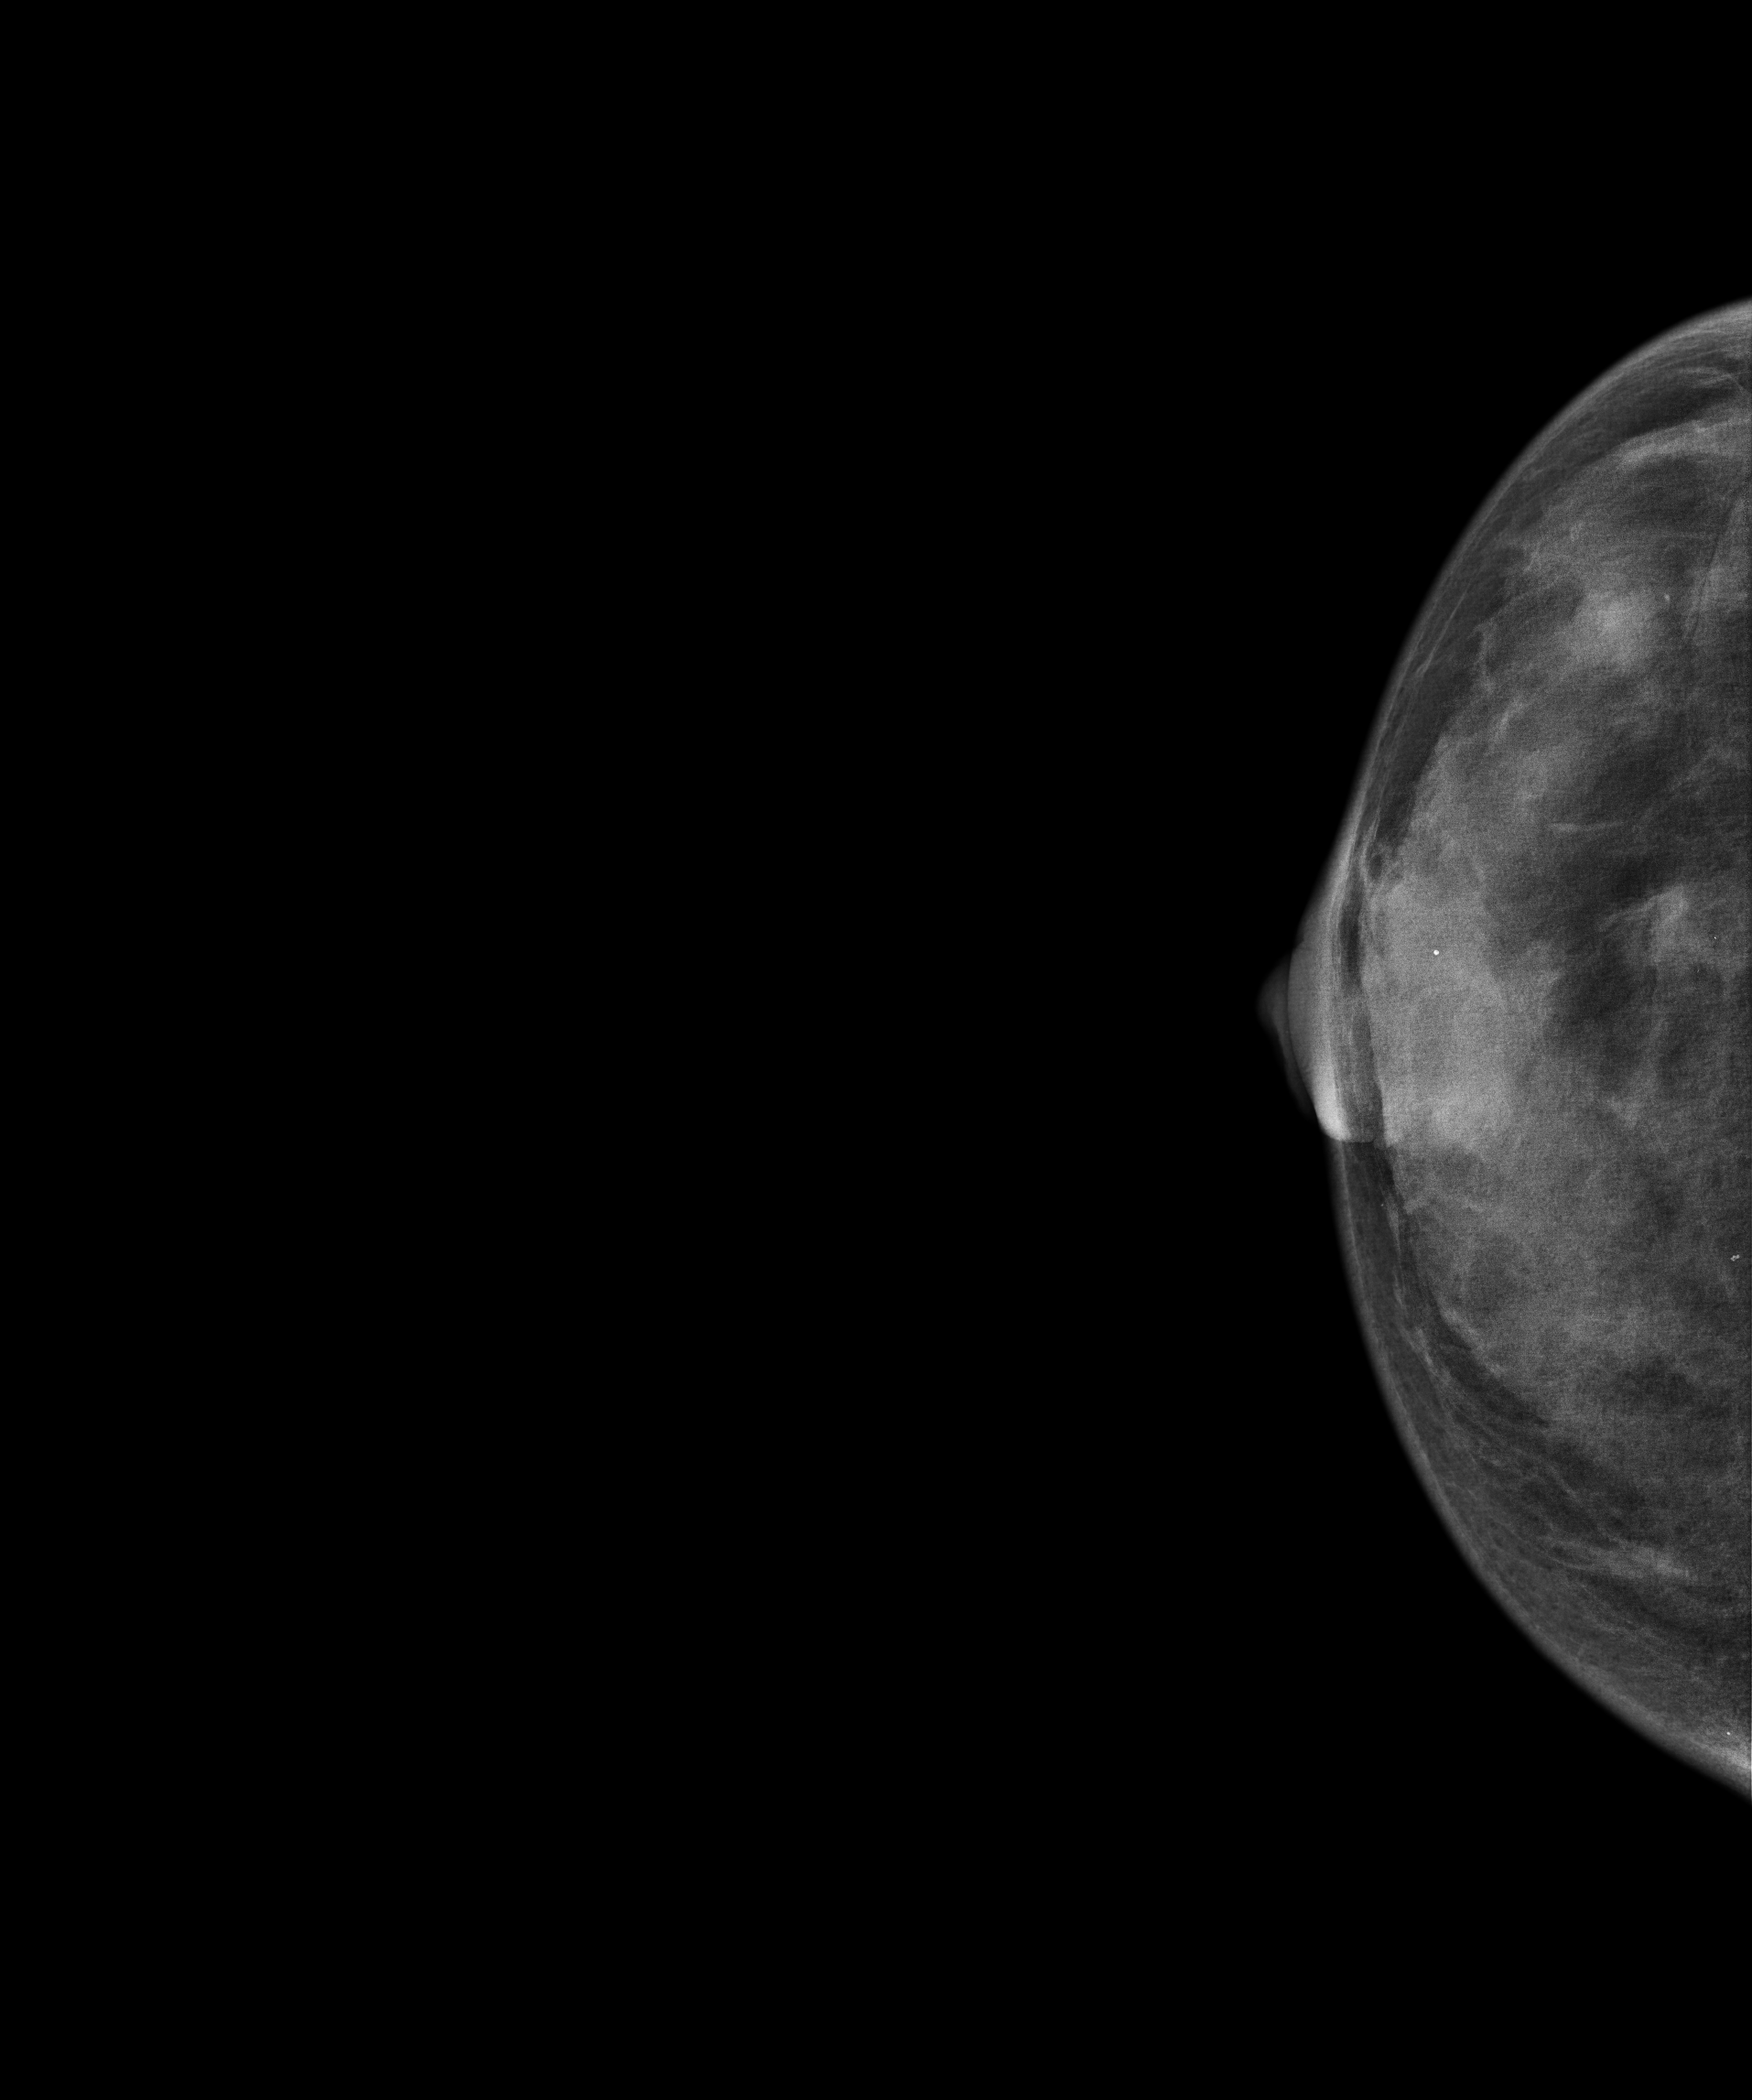
Digital mammography. Right breast, cranio-caudal projection. 33-year-old patient.
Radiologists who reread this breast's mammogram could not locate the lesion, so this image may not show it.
This breast has a mass, biopsy-proven benign.